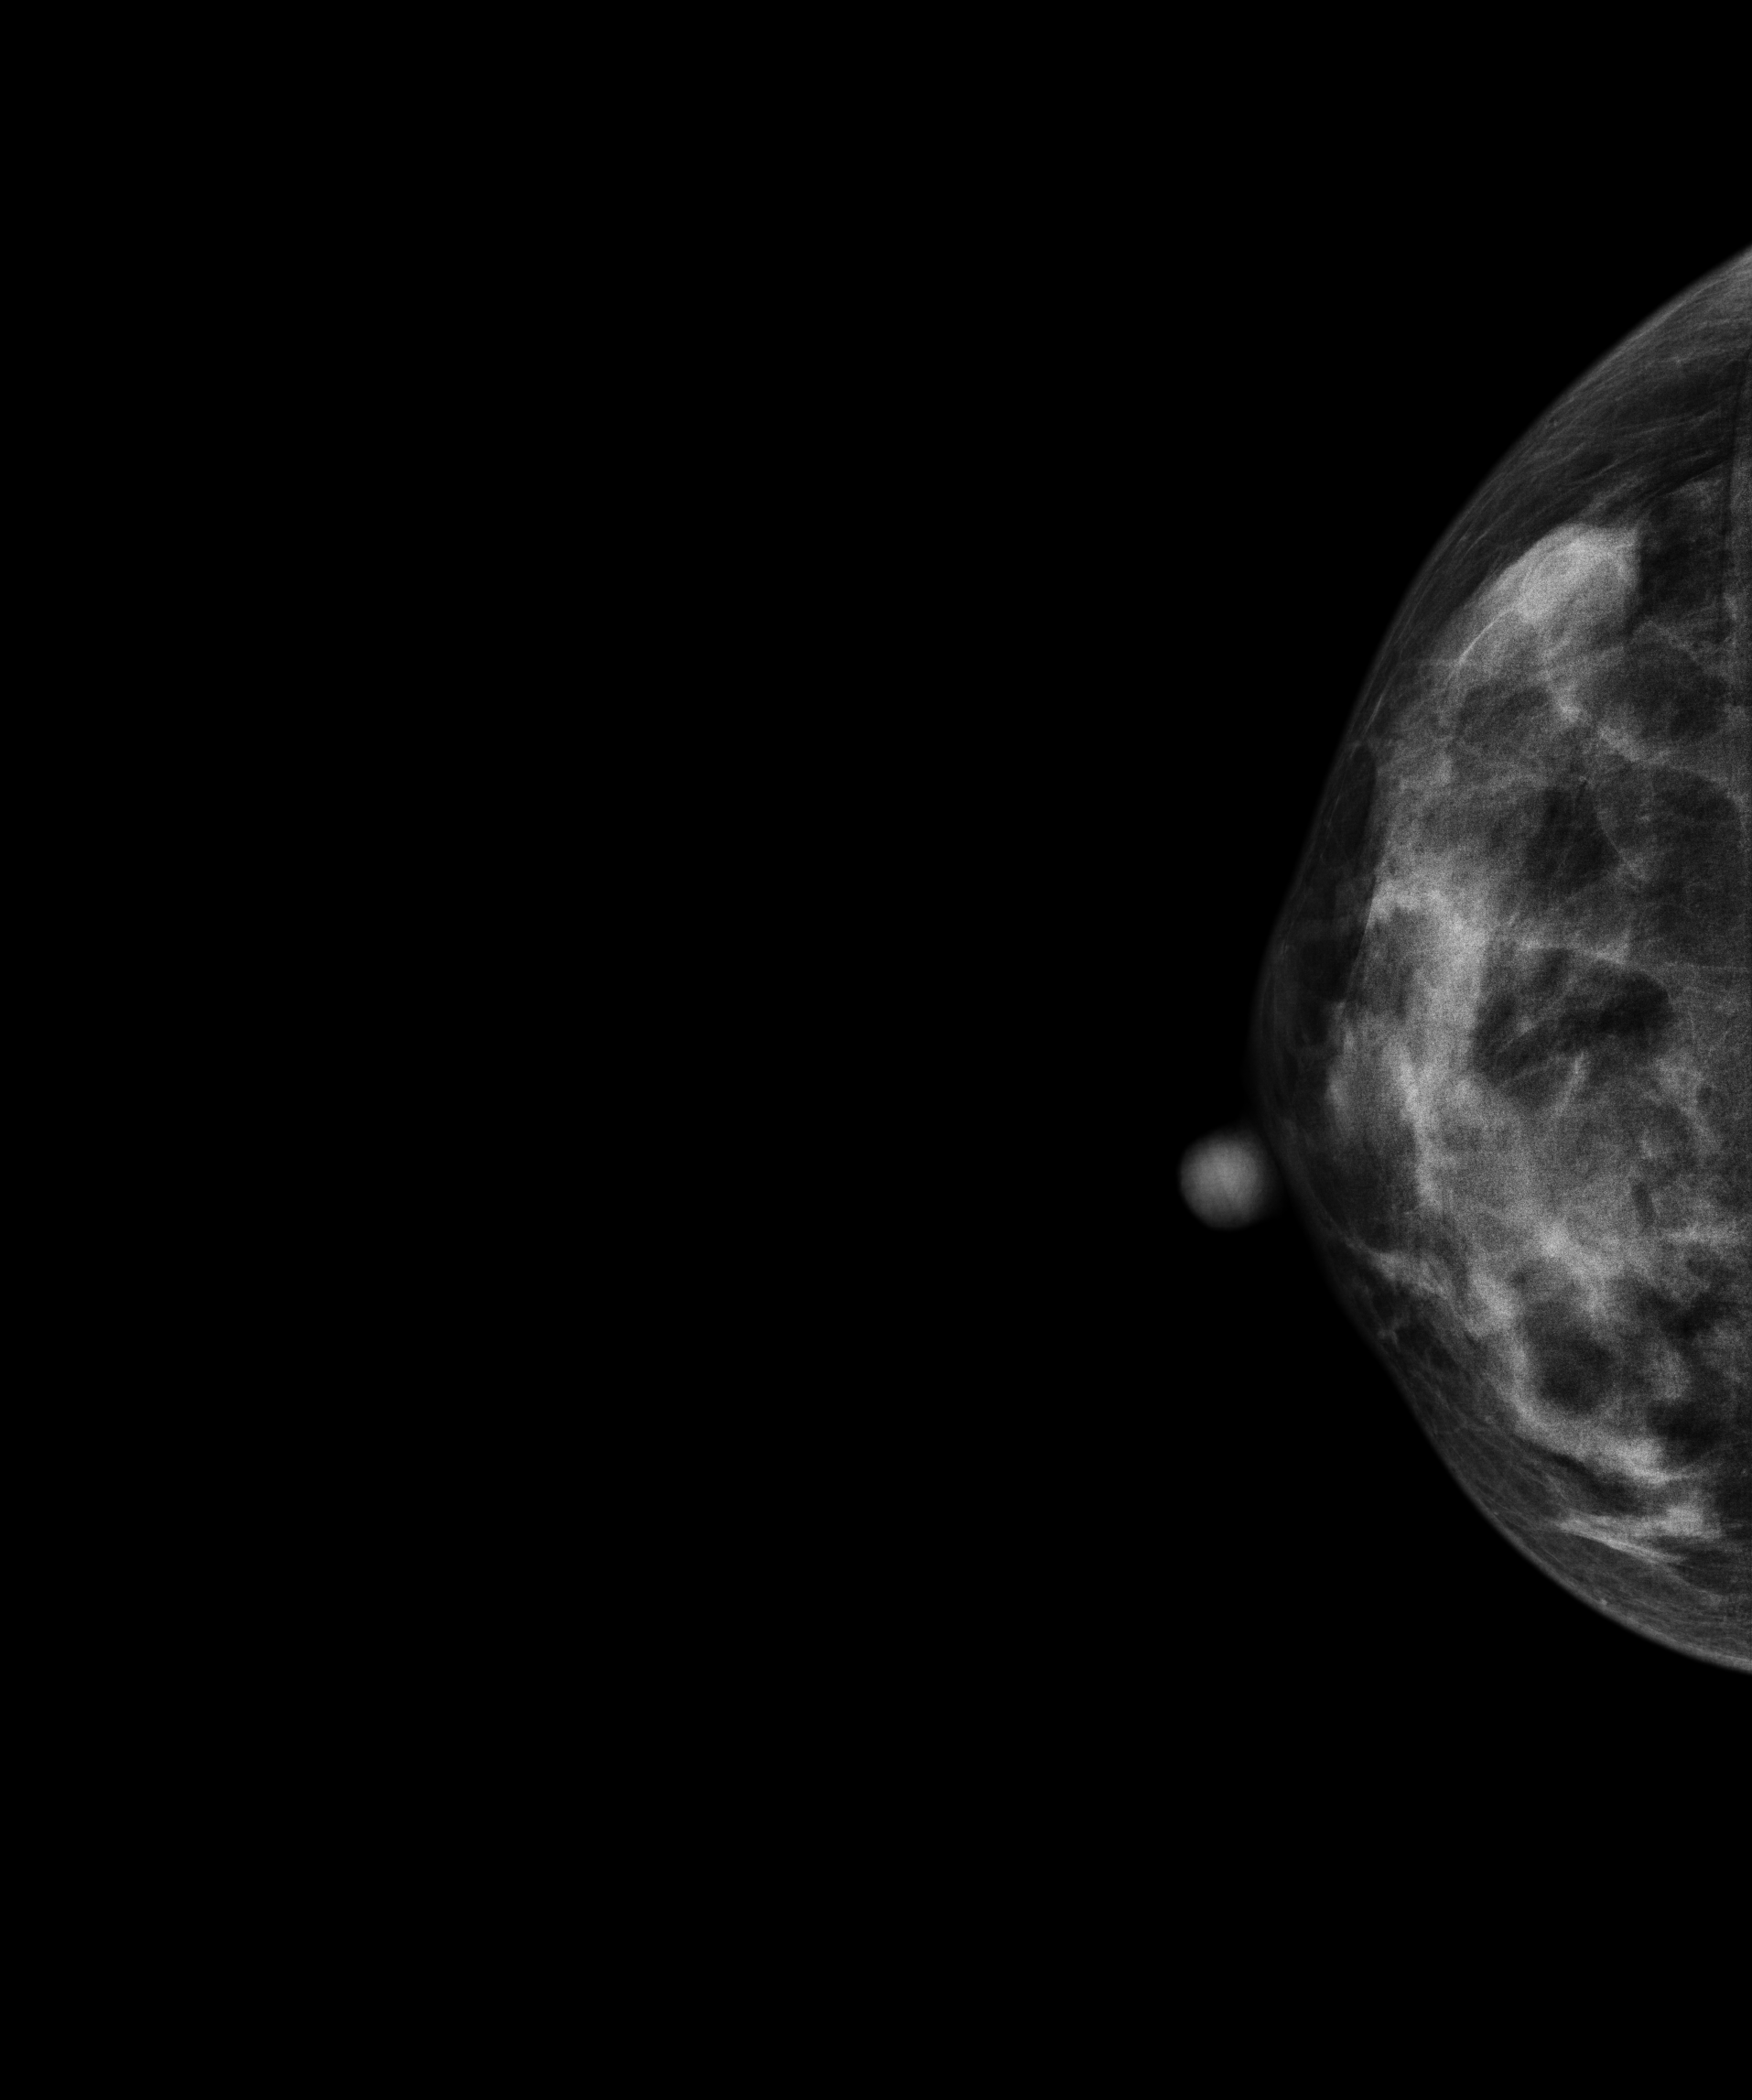
Right-breast mammogram, cranio-caudal. 38 y/o patient.
Contralateral breast — no documented abnormality on this side.